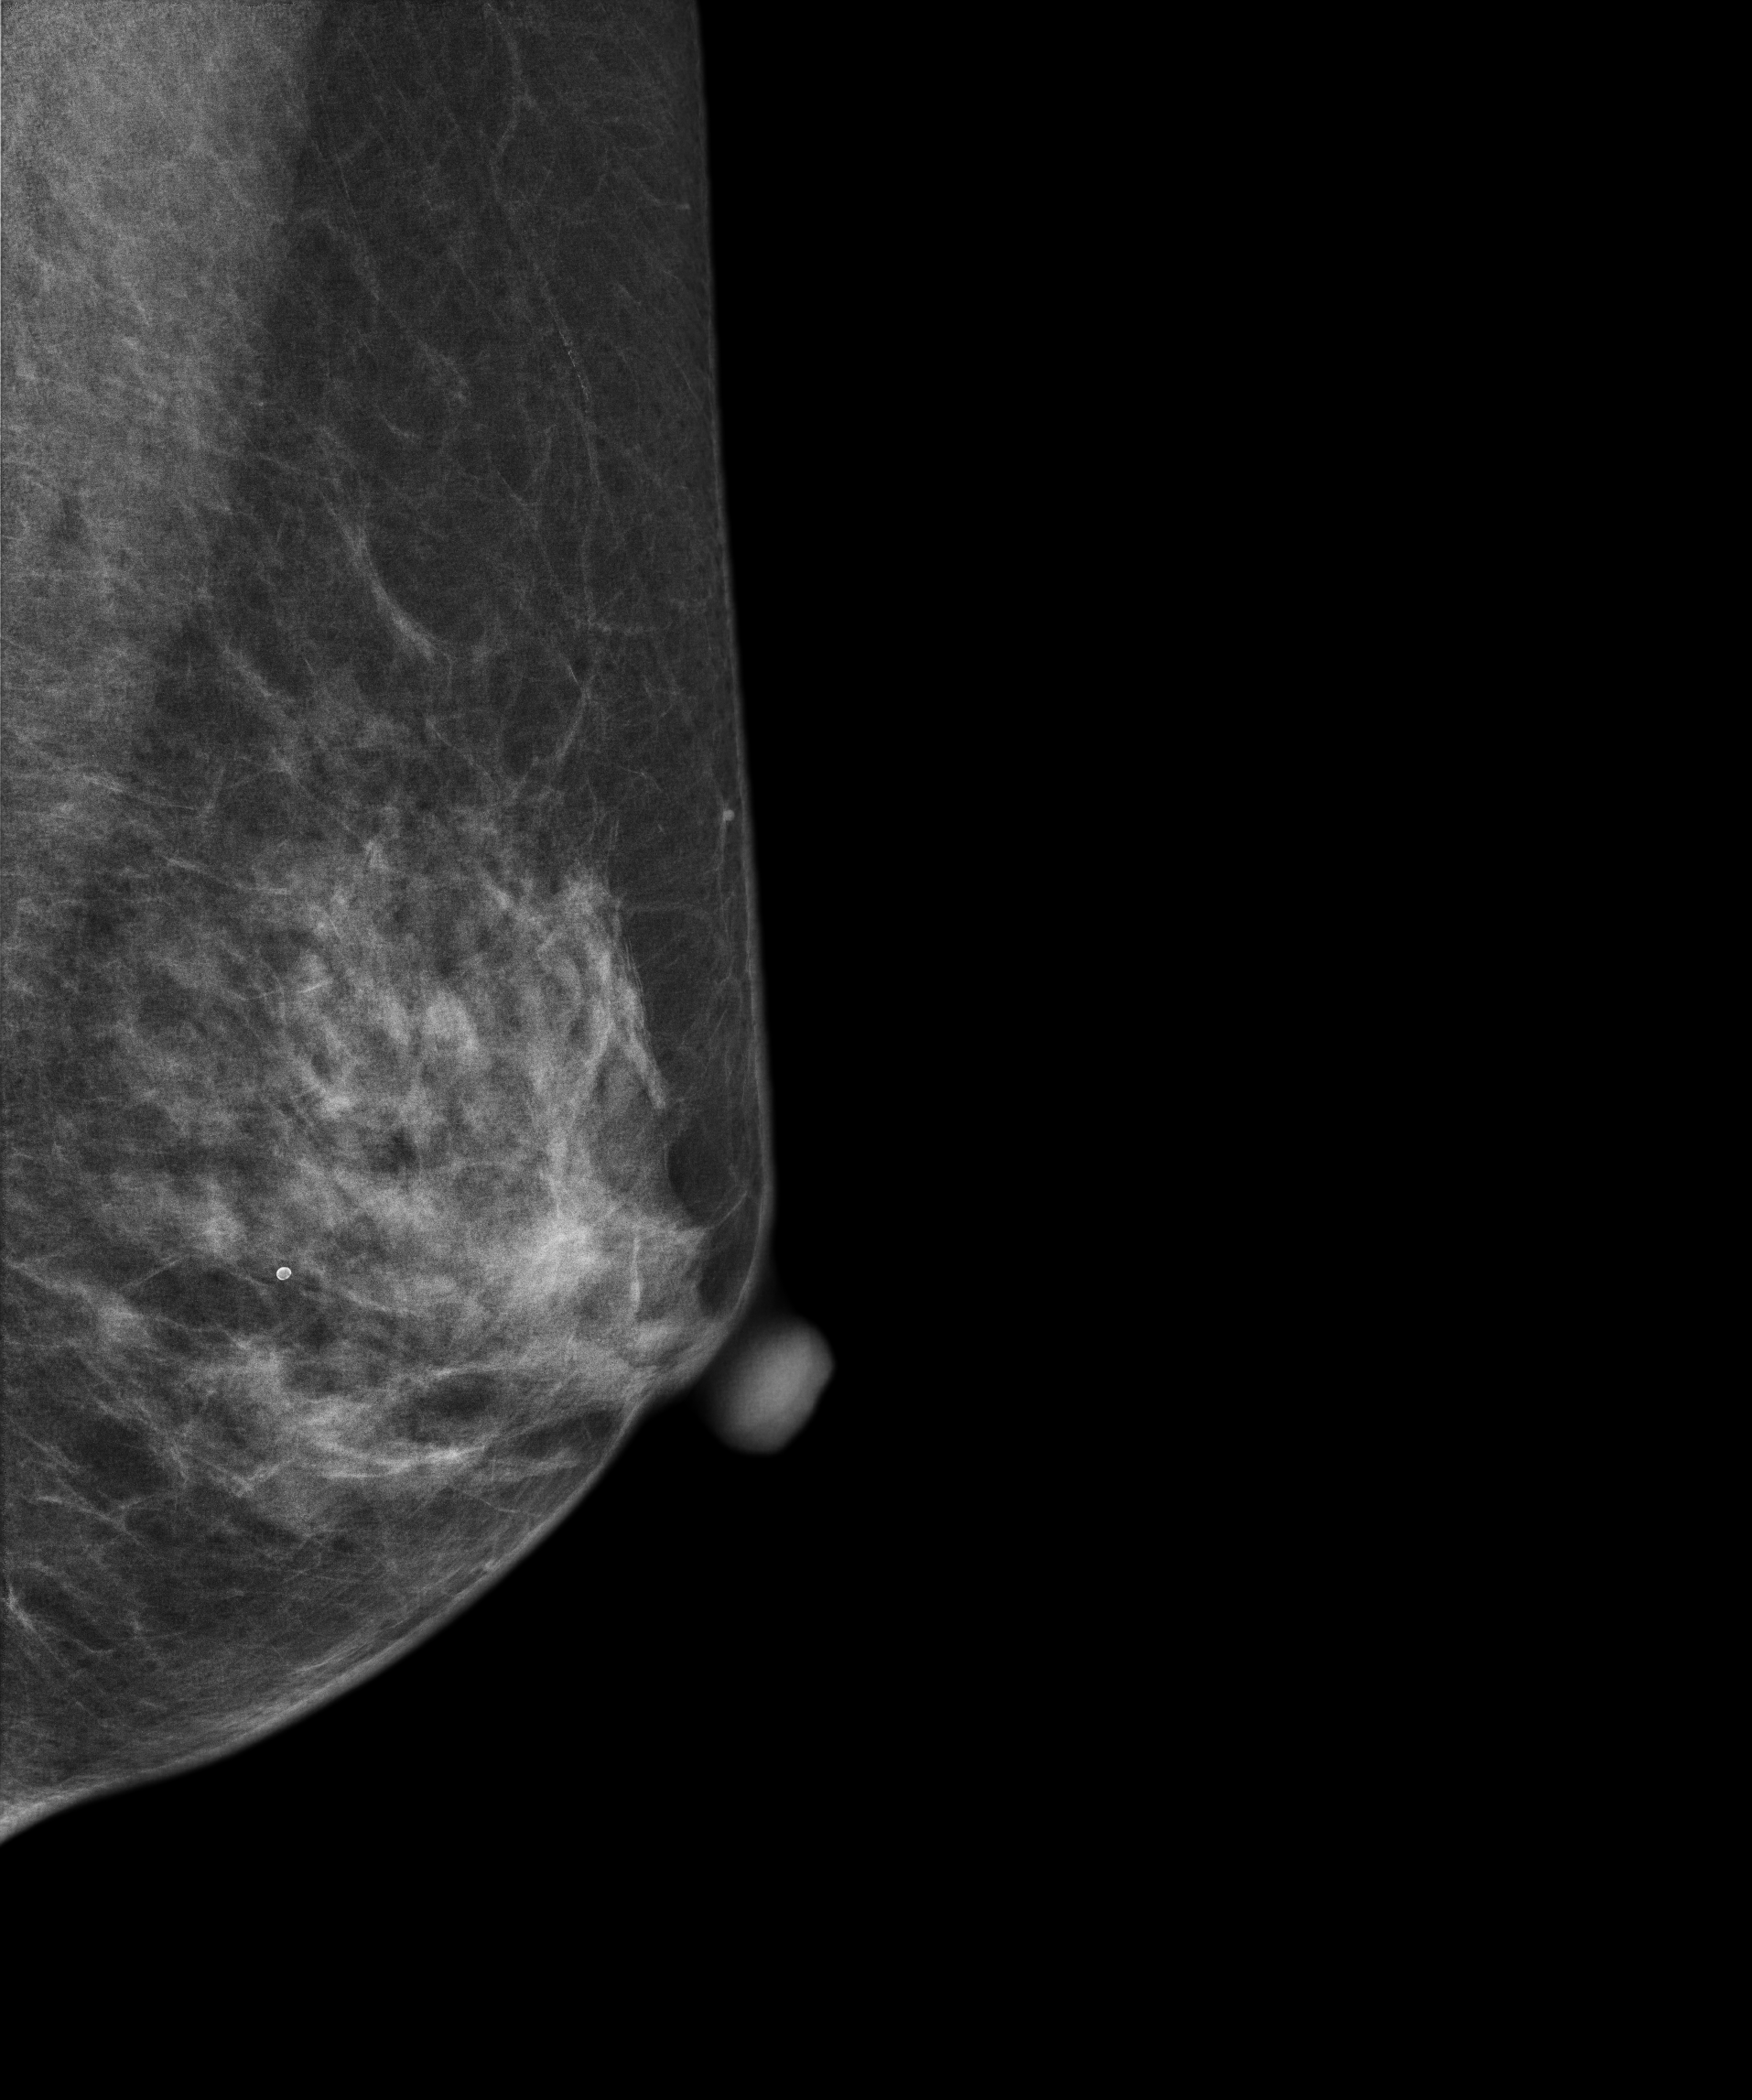
Mammogram, left breast, medio-lateral oblique view. Patient age 45.
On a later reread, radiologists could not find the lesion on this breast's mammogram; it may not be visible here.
This breast has a mass, biopsy-confirmed benign.